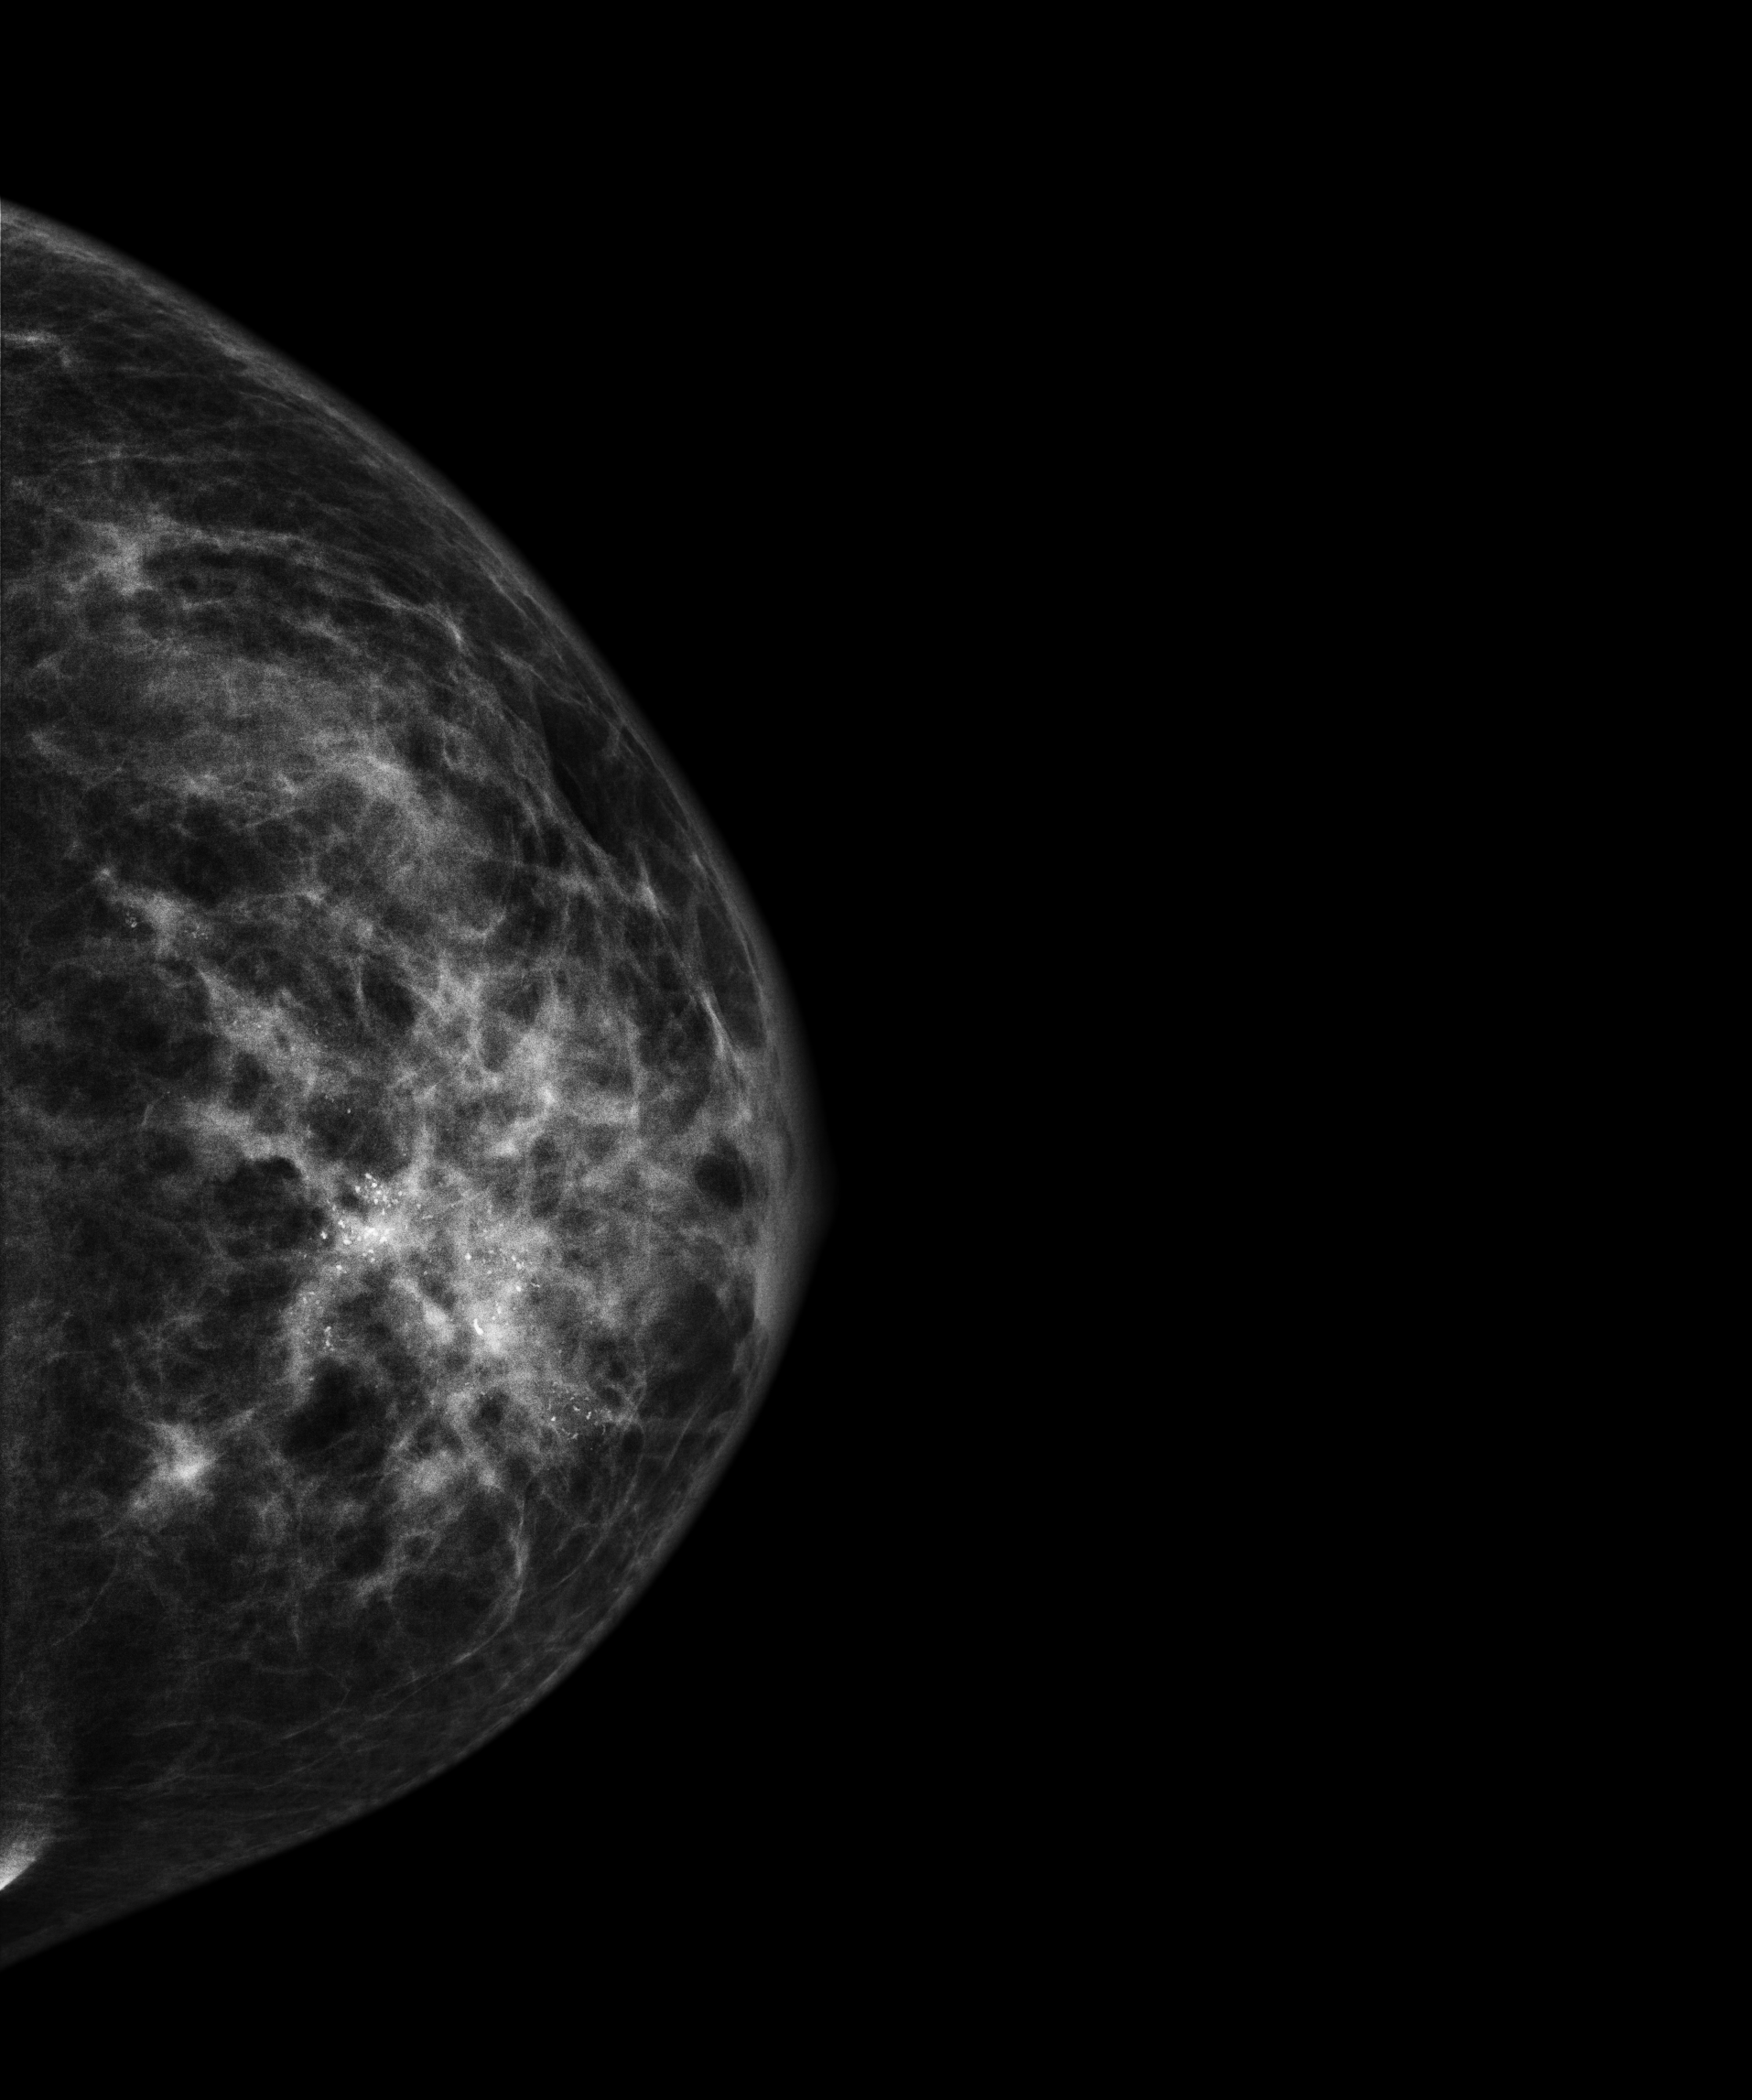
Cranio-caudal mammogram of the left breast. 52 y/o patient.
This breast has calcifications, biopsy-proven malignant. Molecular subtype: HER2-enriched.